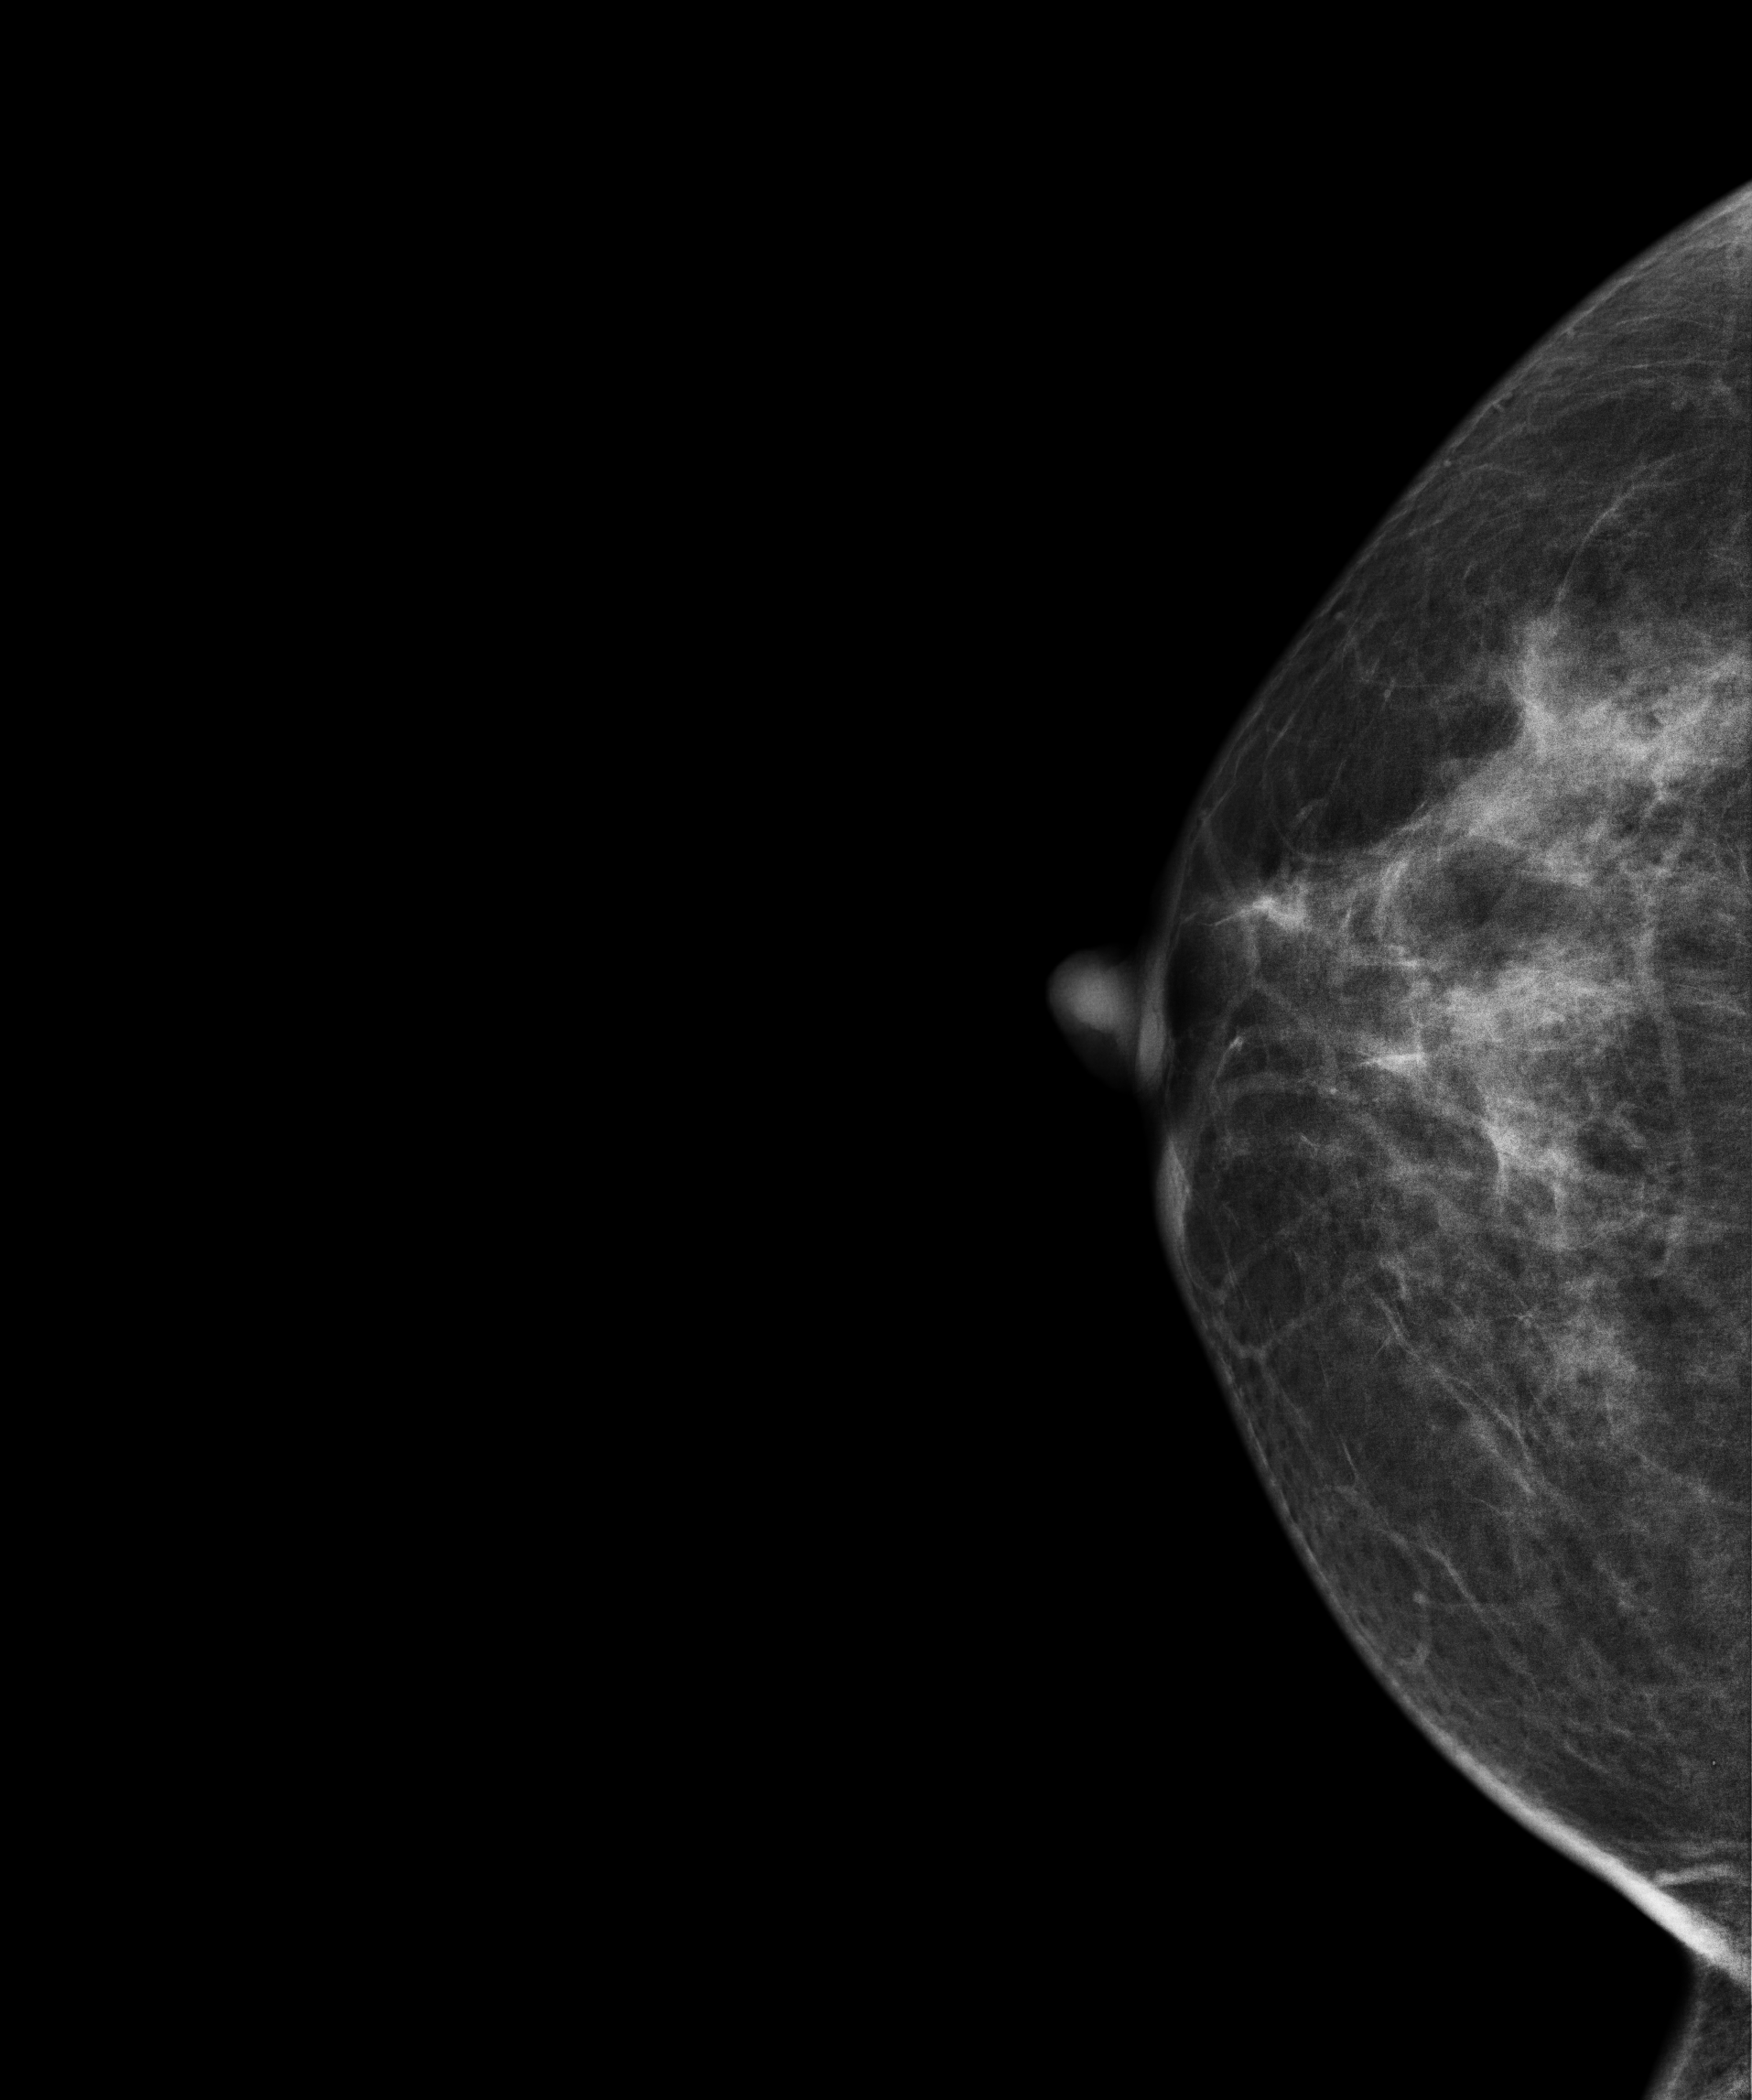
Mammogram — right cranio-caudal. 42 y/o patient.
Contralateral breast — no documented abnormality on this side.